Digital mammography. Left breast, CC projection. 52-year-old patient.
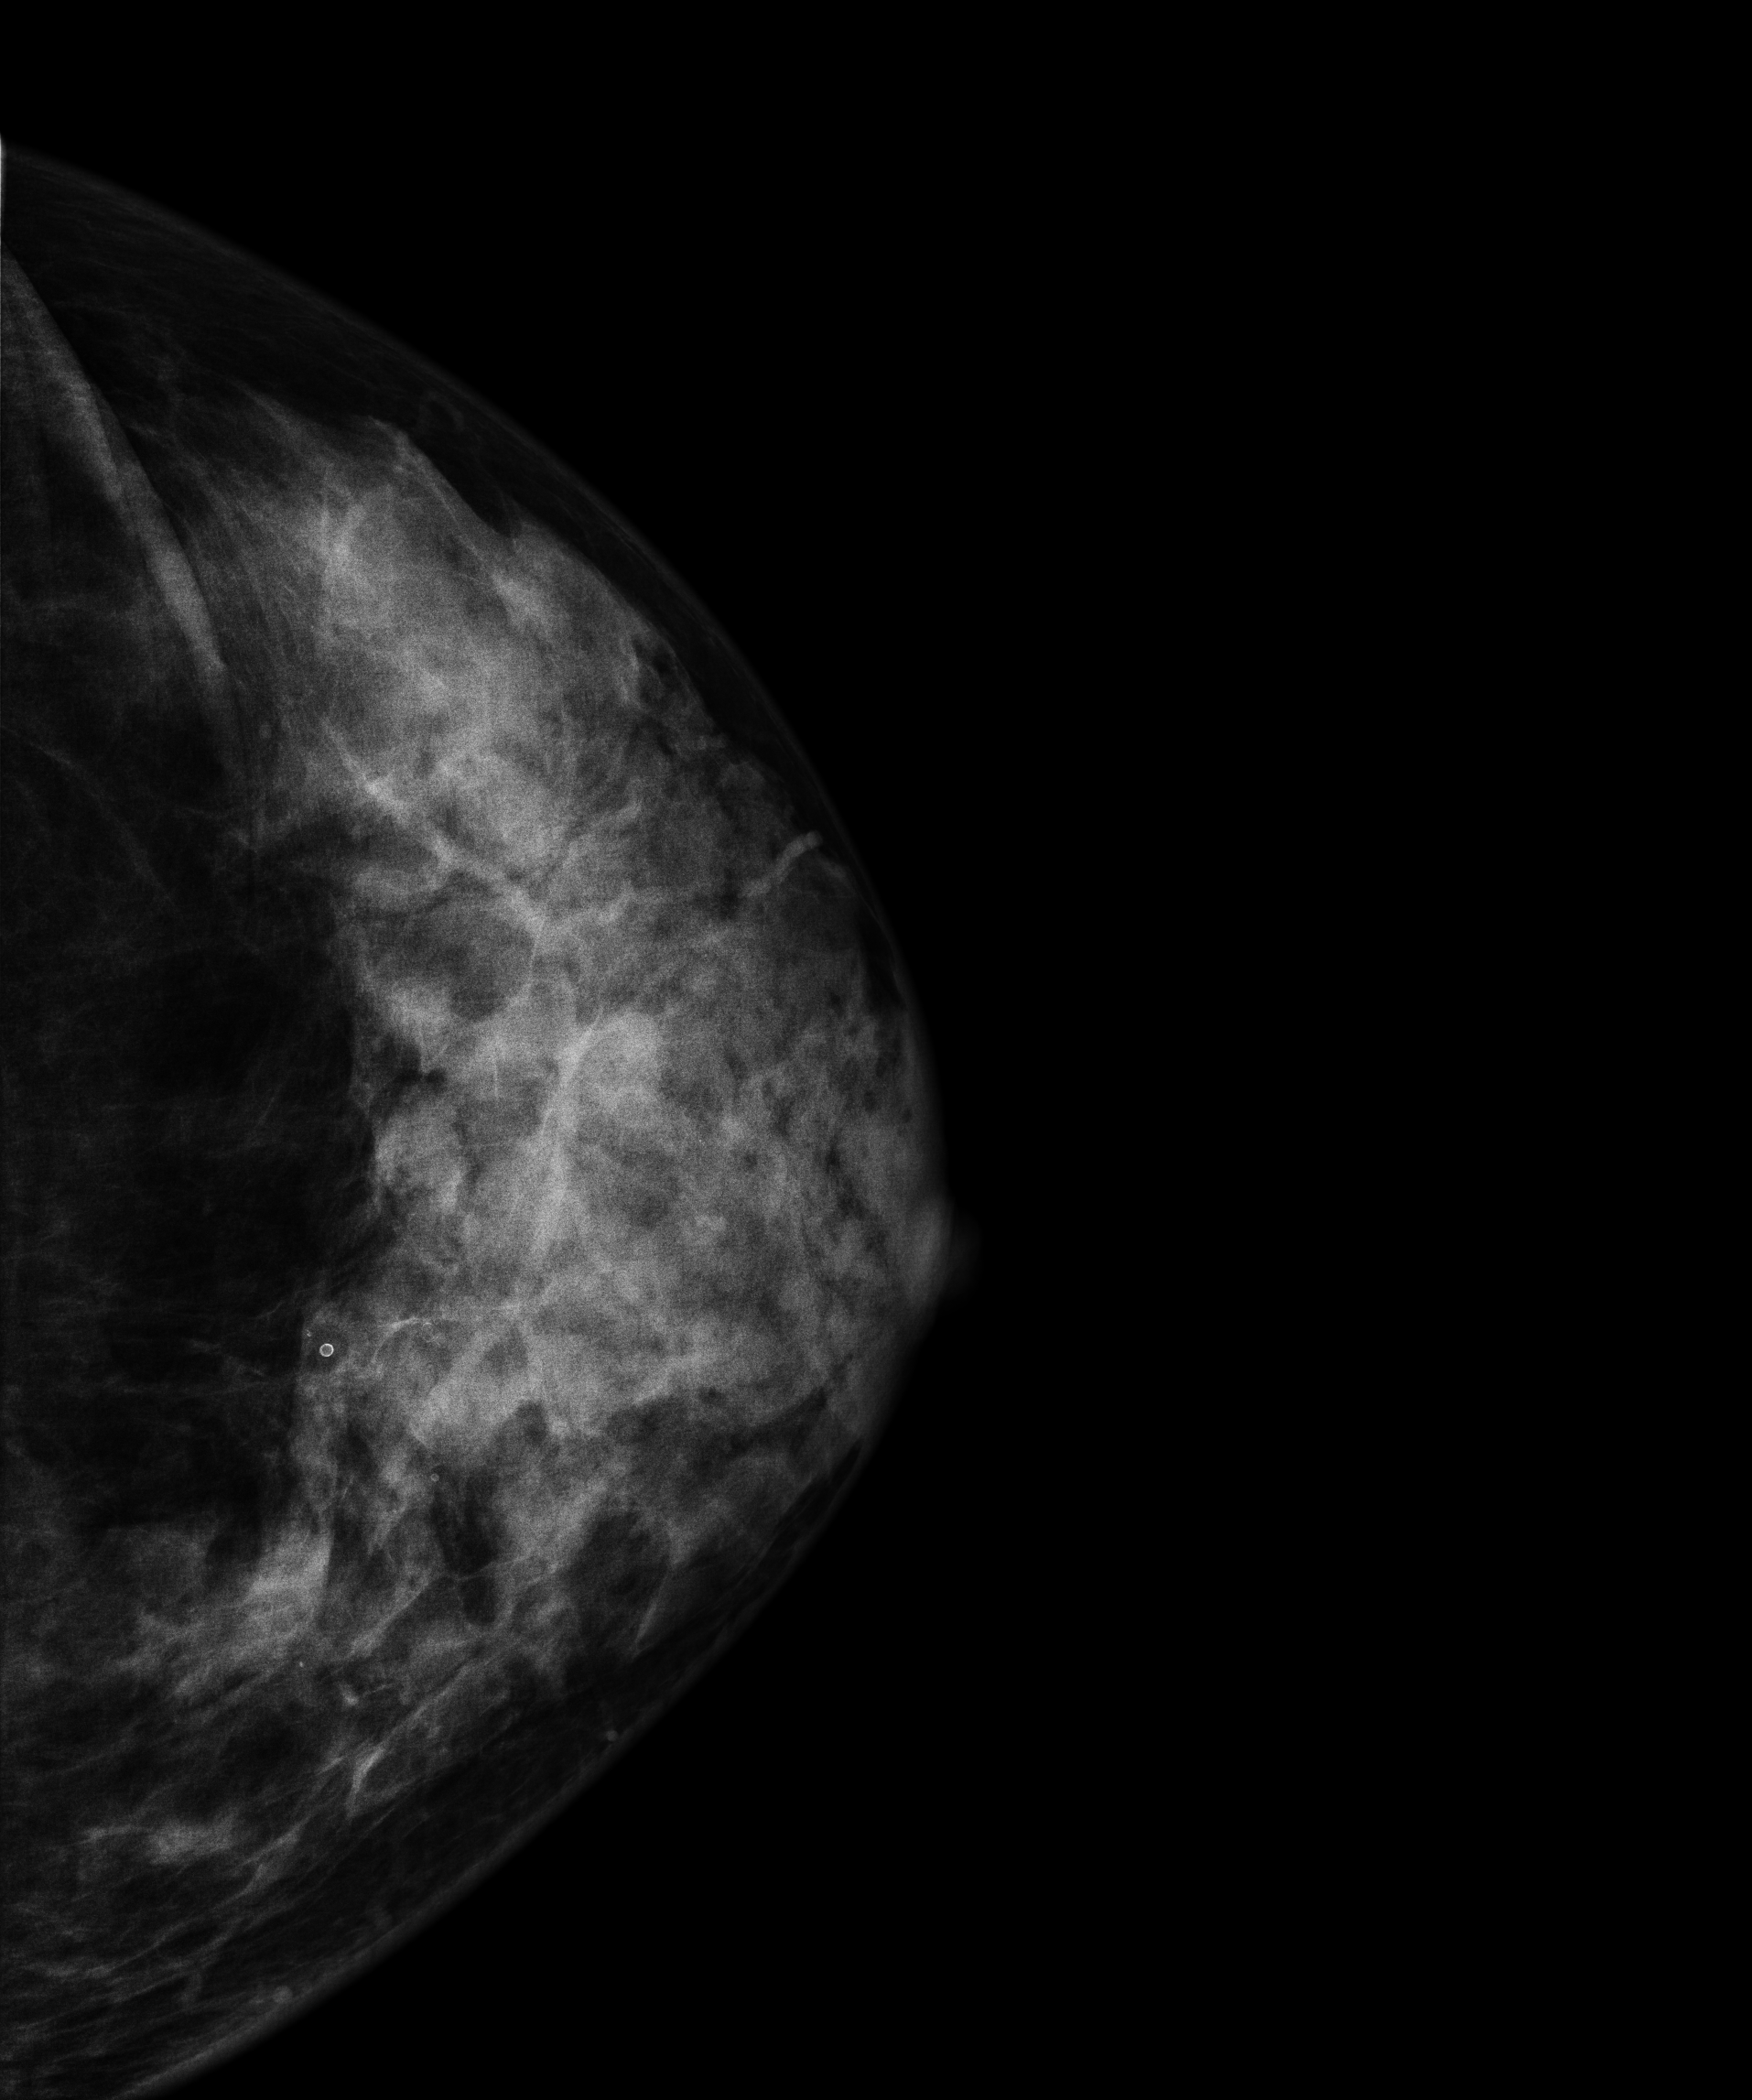
Contralateral breast — no documented abnormality on this side.